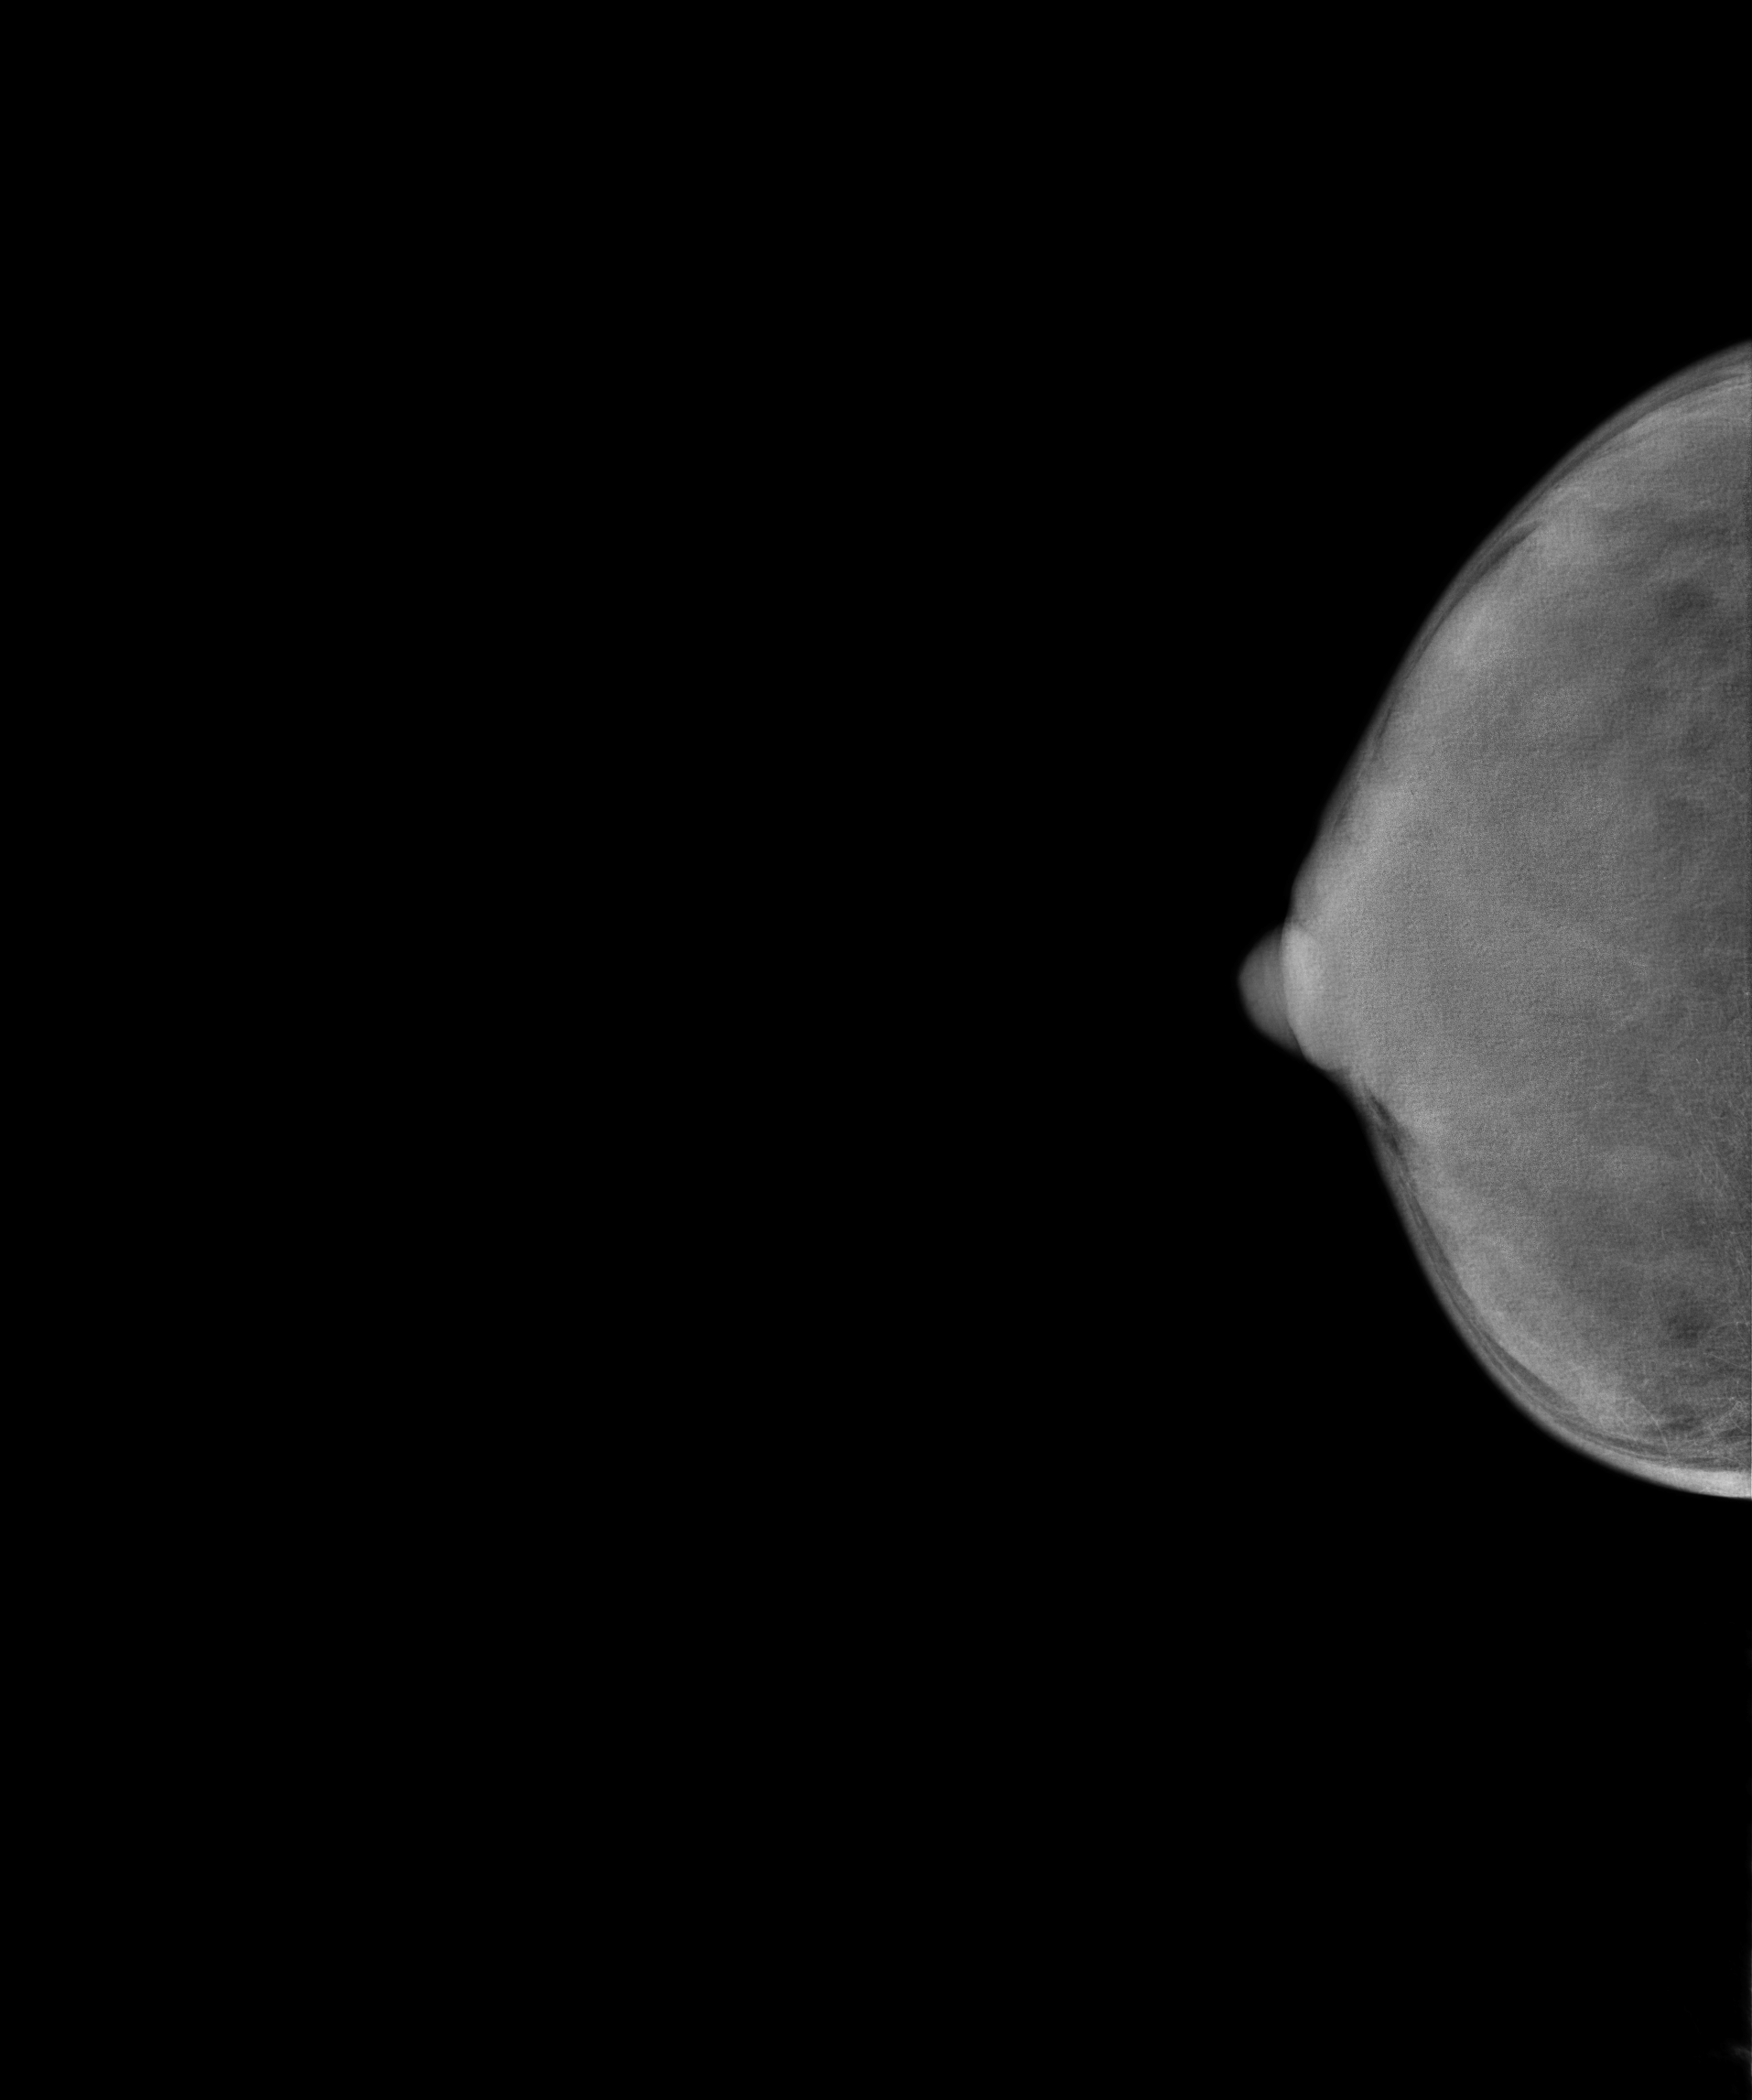
Cranio-caudal mammogram of the right breast. 33-year-old patient.
Contralateral breast — no documented abnormality on this side.